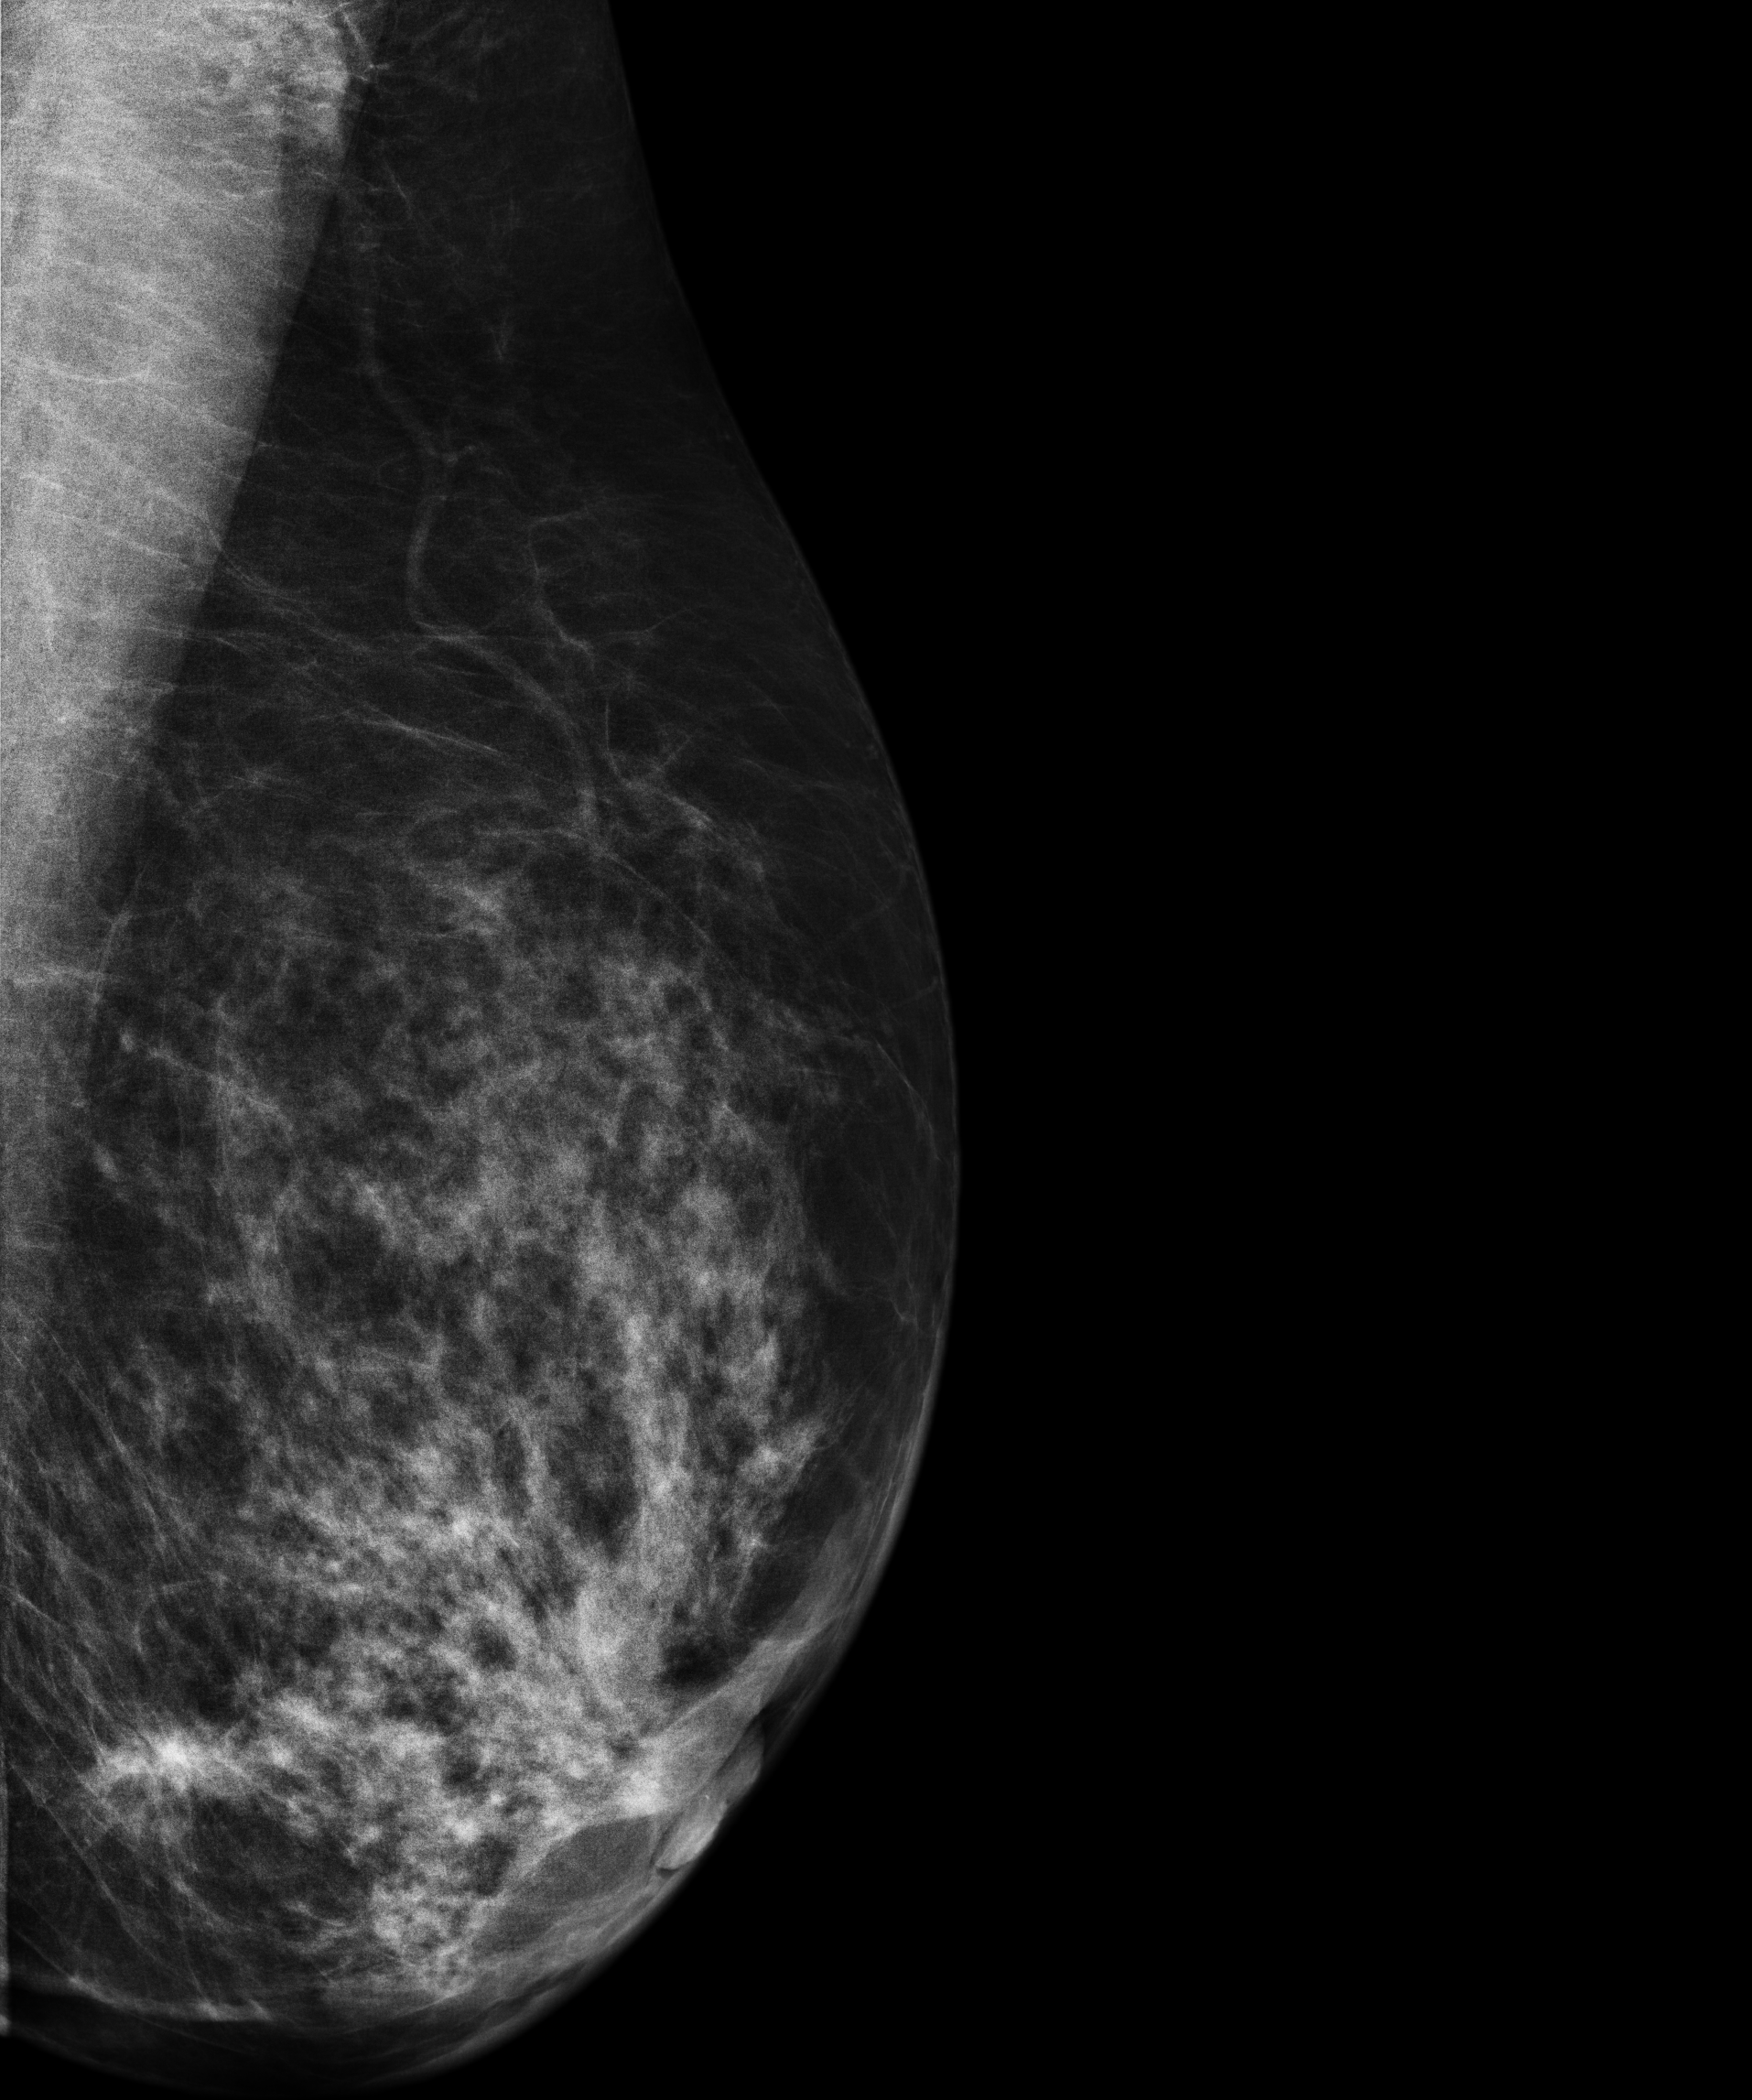
Digital mammography. Left breast, medio-lateral oblique projection. 52 y/o patient.
This breast has a mass, pathology-confirmed malignant. Molecular subtype: luminal B.